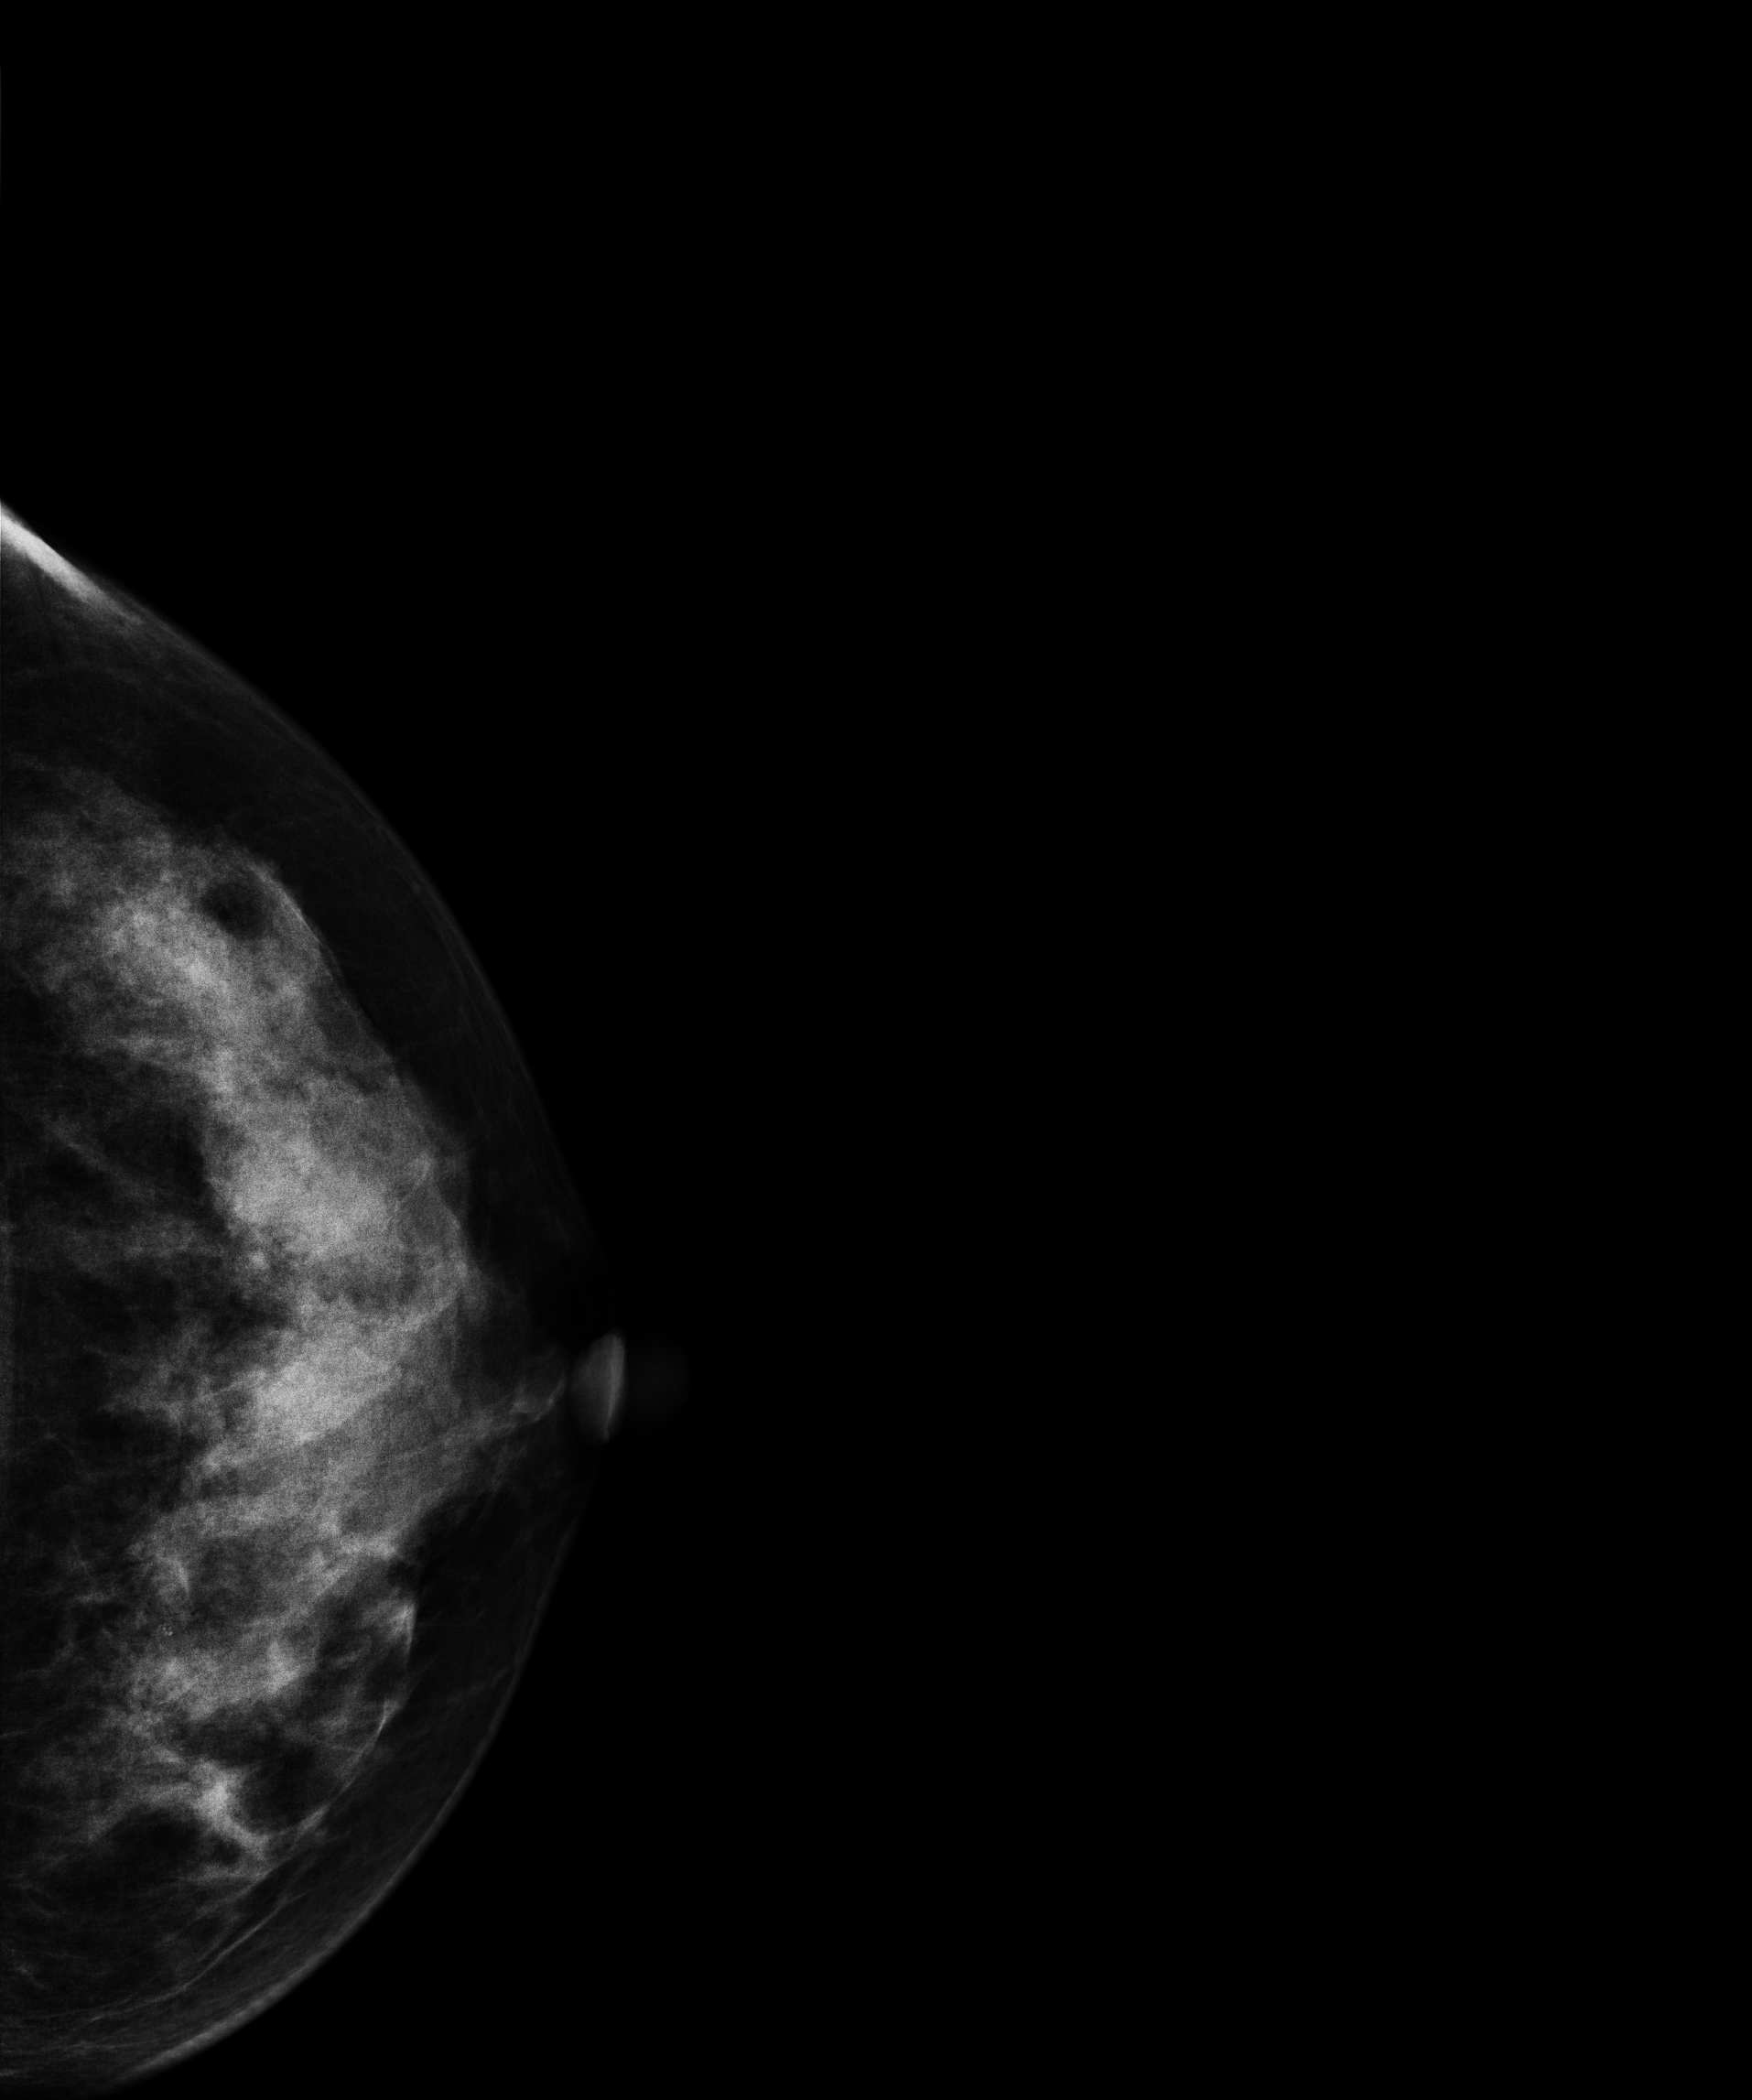
Left-breast mammogram, CC. 39 y/o patient.
Contralateral breast — no documented abnormality on this side.